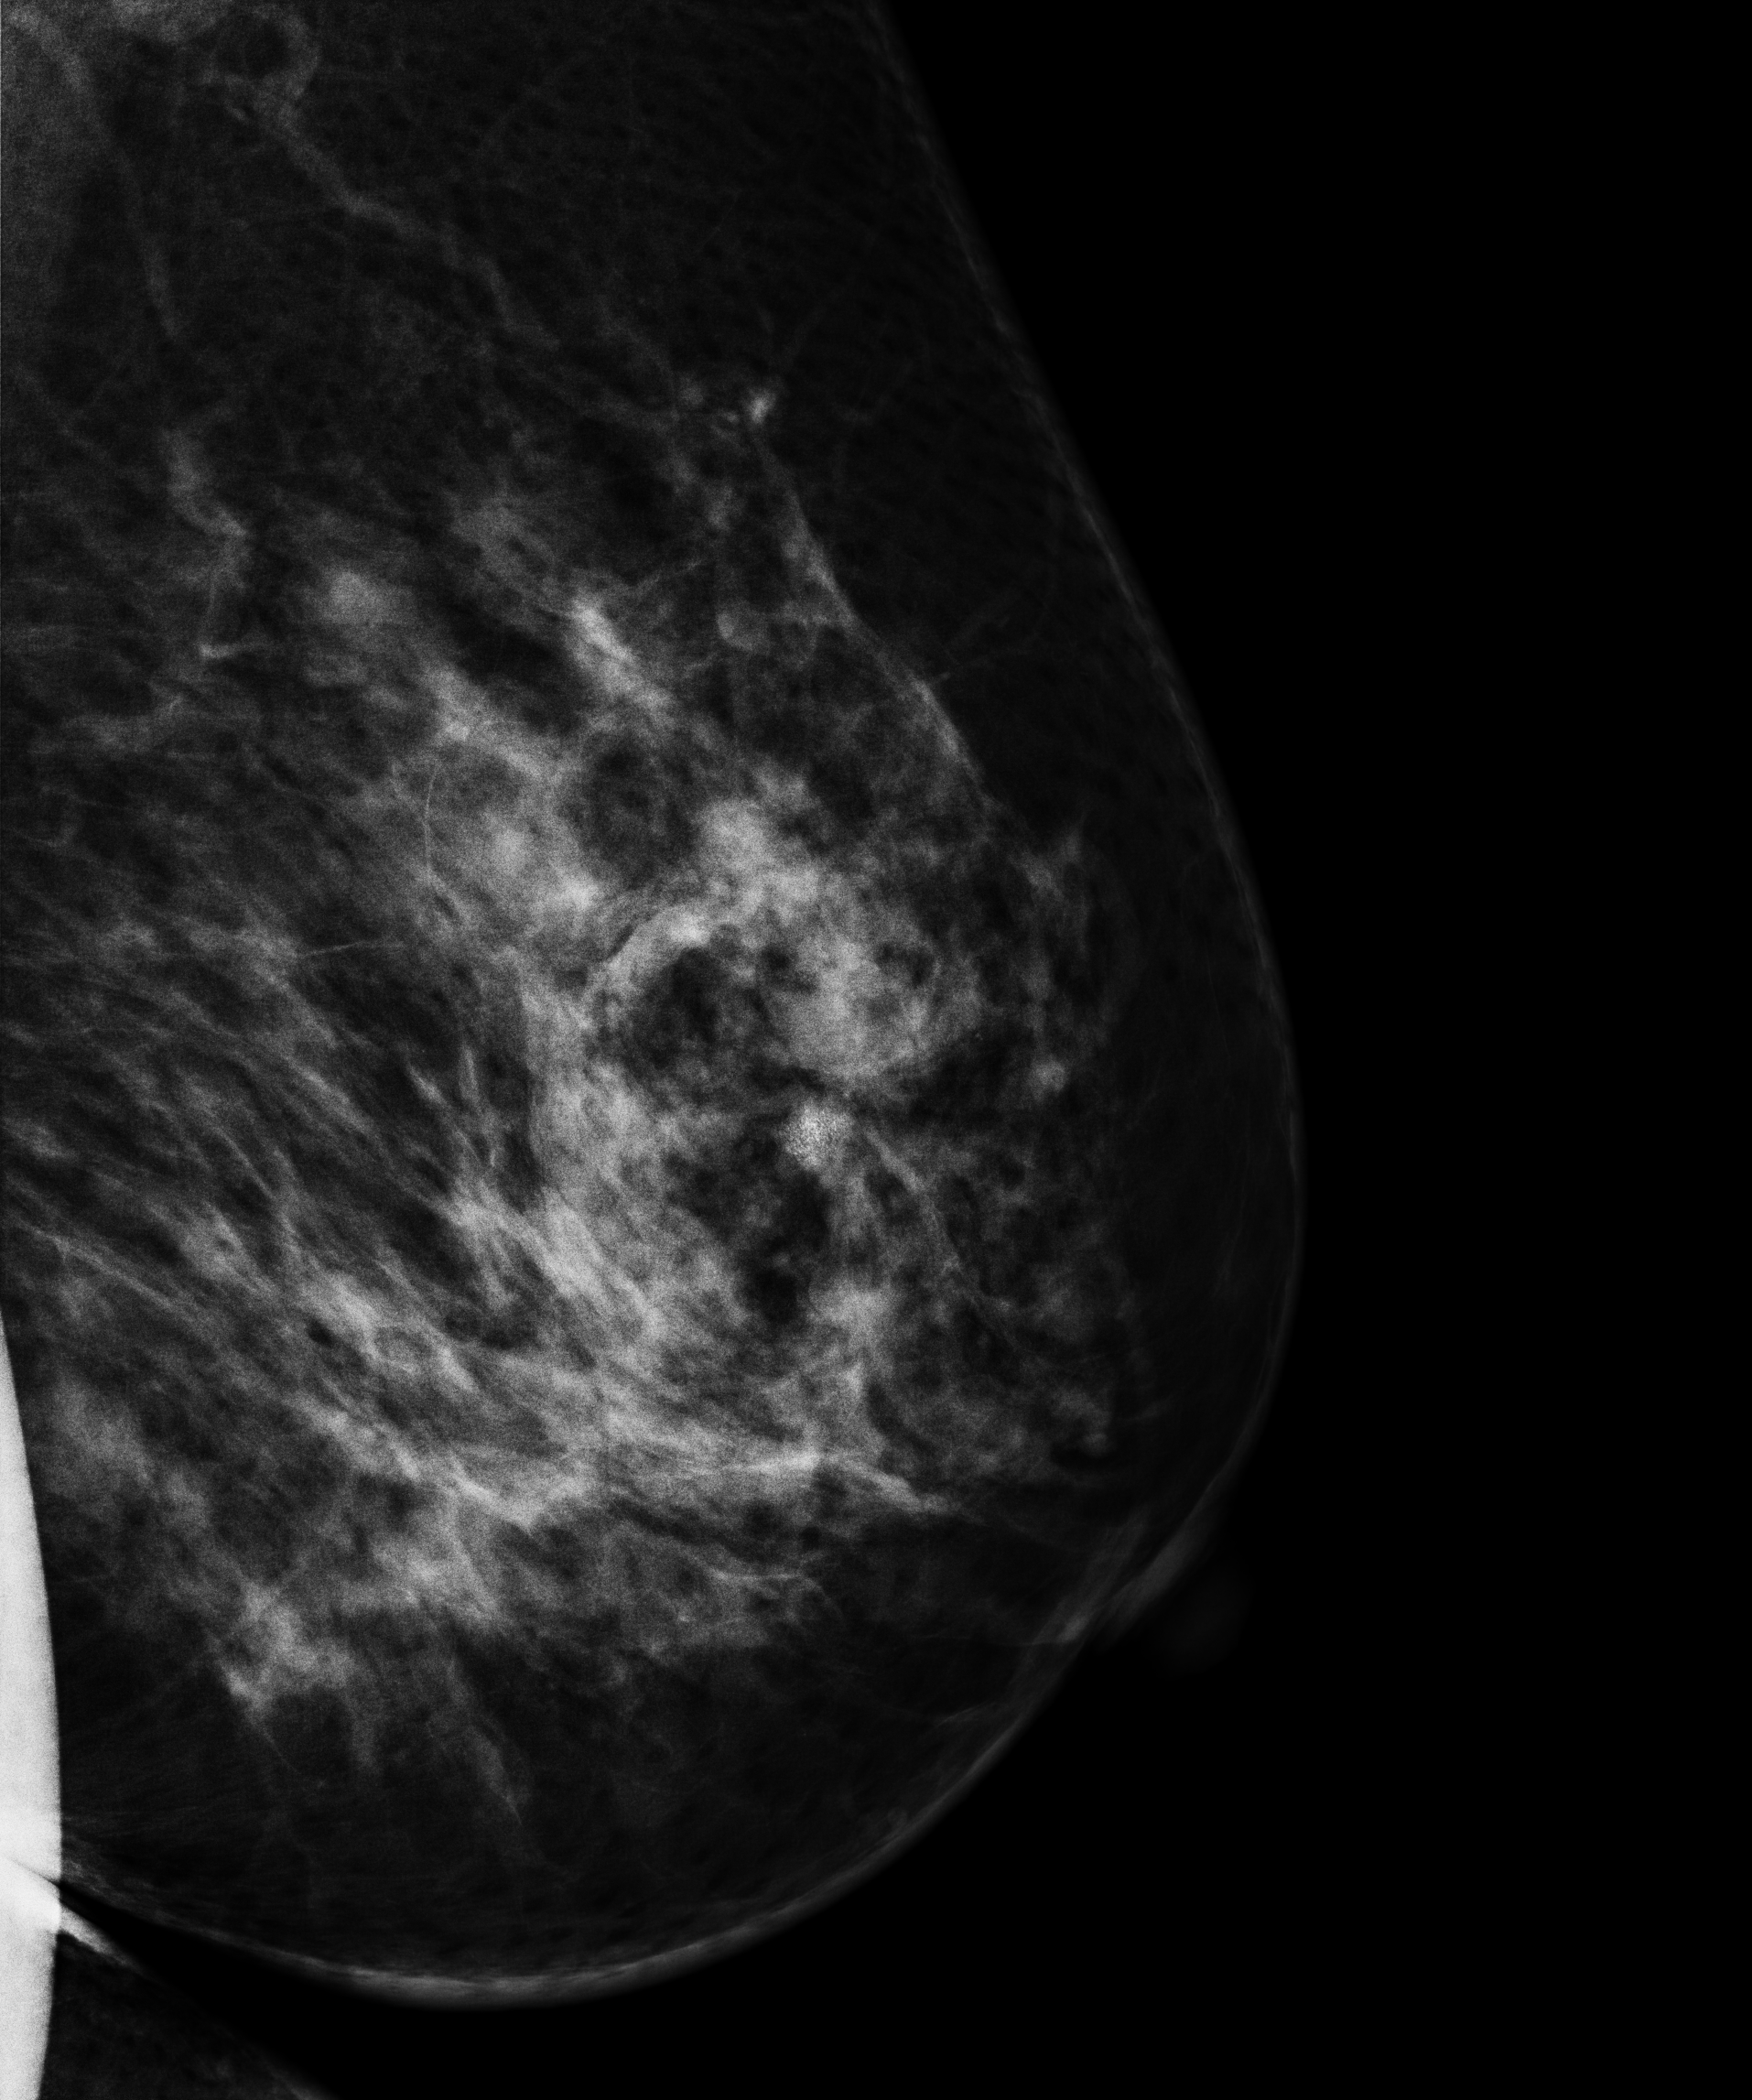
Digital mammography. Left breast, MLO projection. 45-year-old patient.
This breast has a mass, biopsy-confirmed malignant. Molecular subtype: luminal B.